Digital mammography. Left breast, medio-lateral oblique projection. 47 y/o patient.
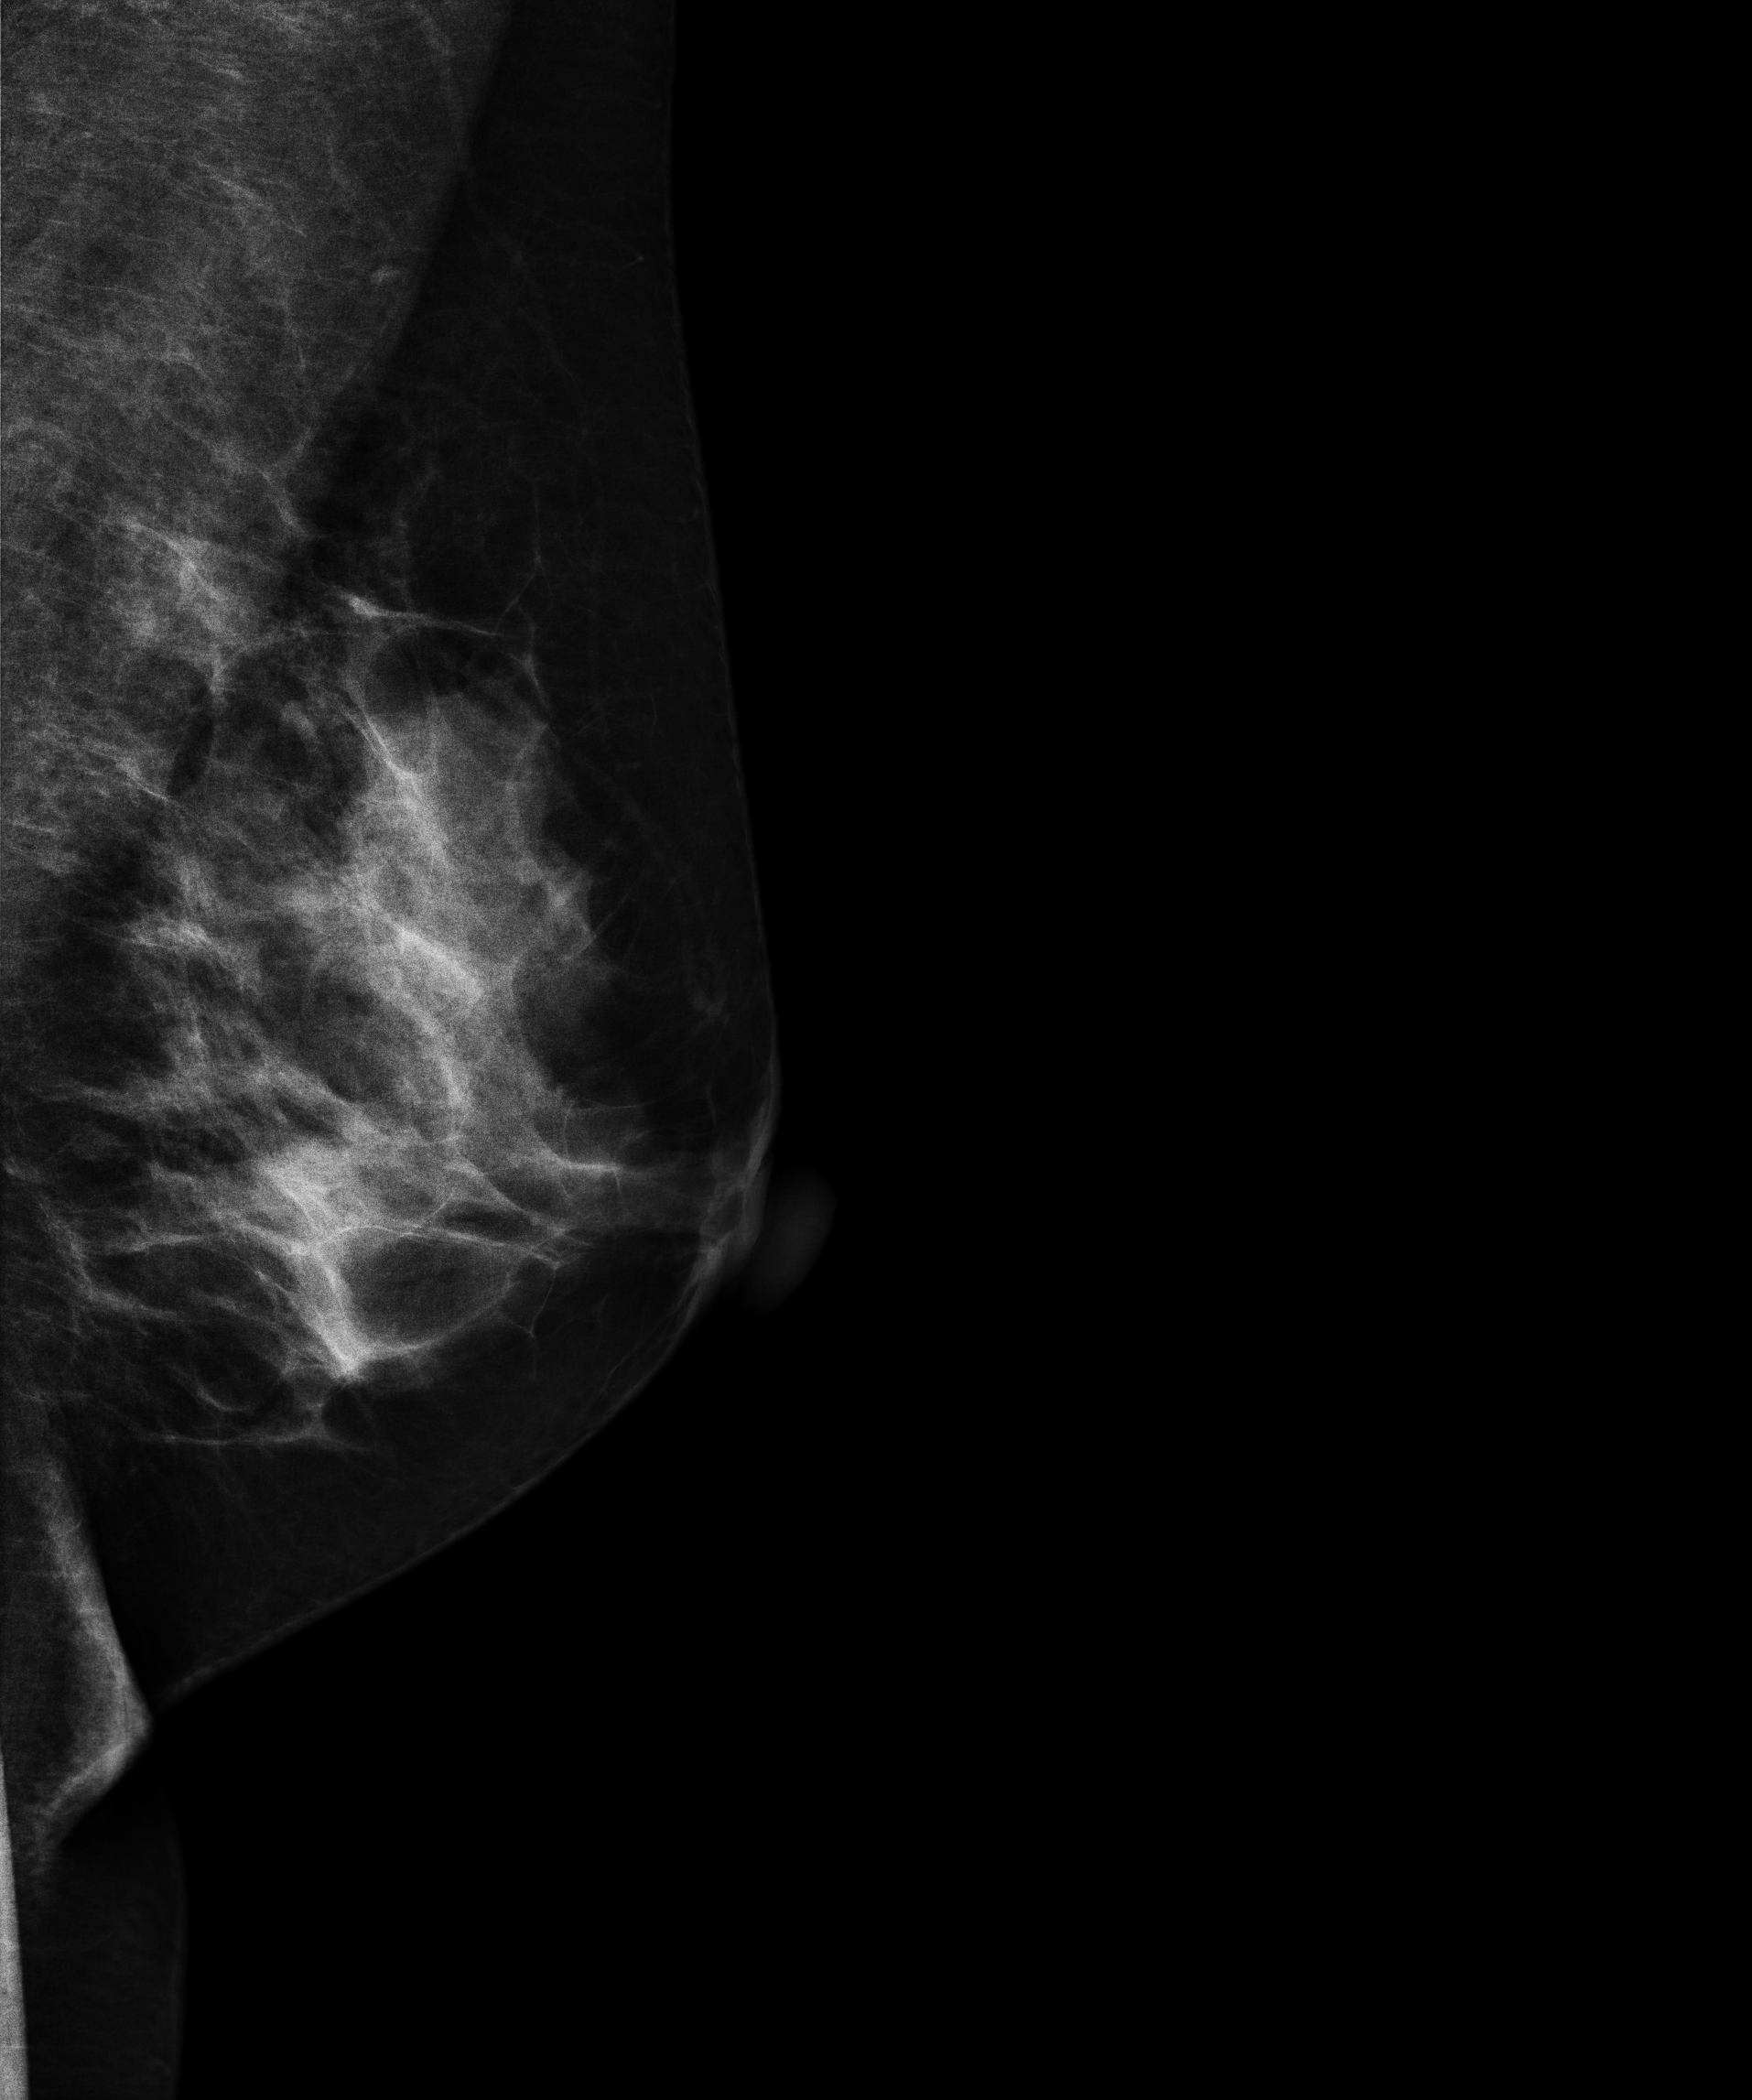
Contralateral breast — no documented abnormality on this side.